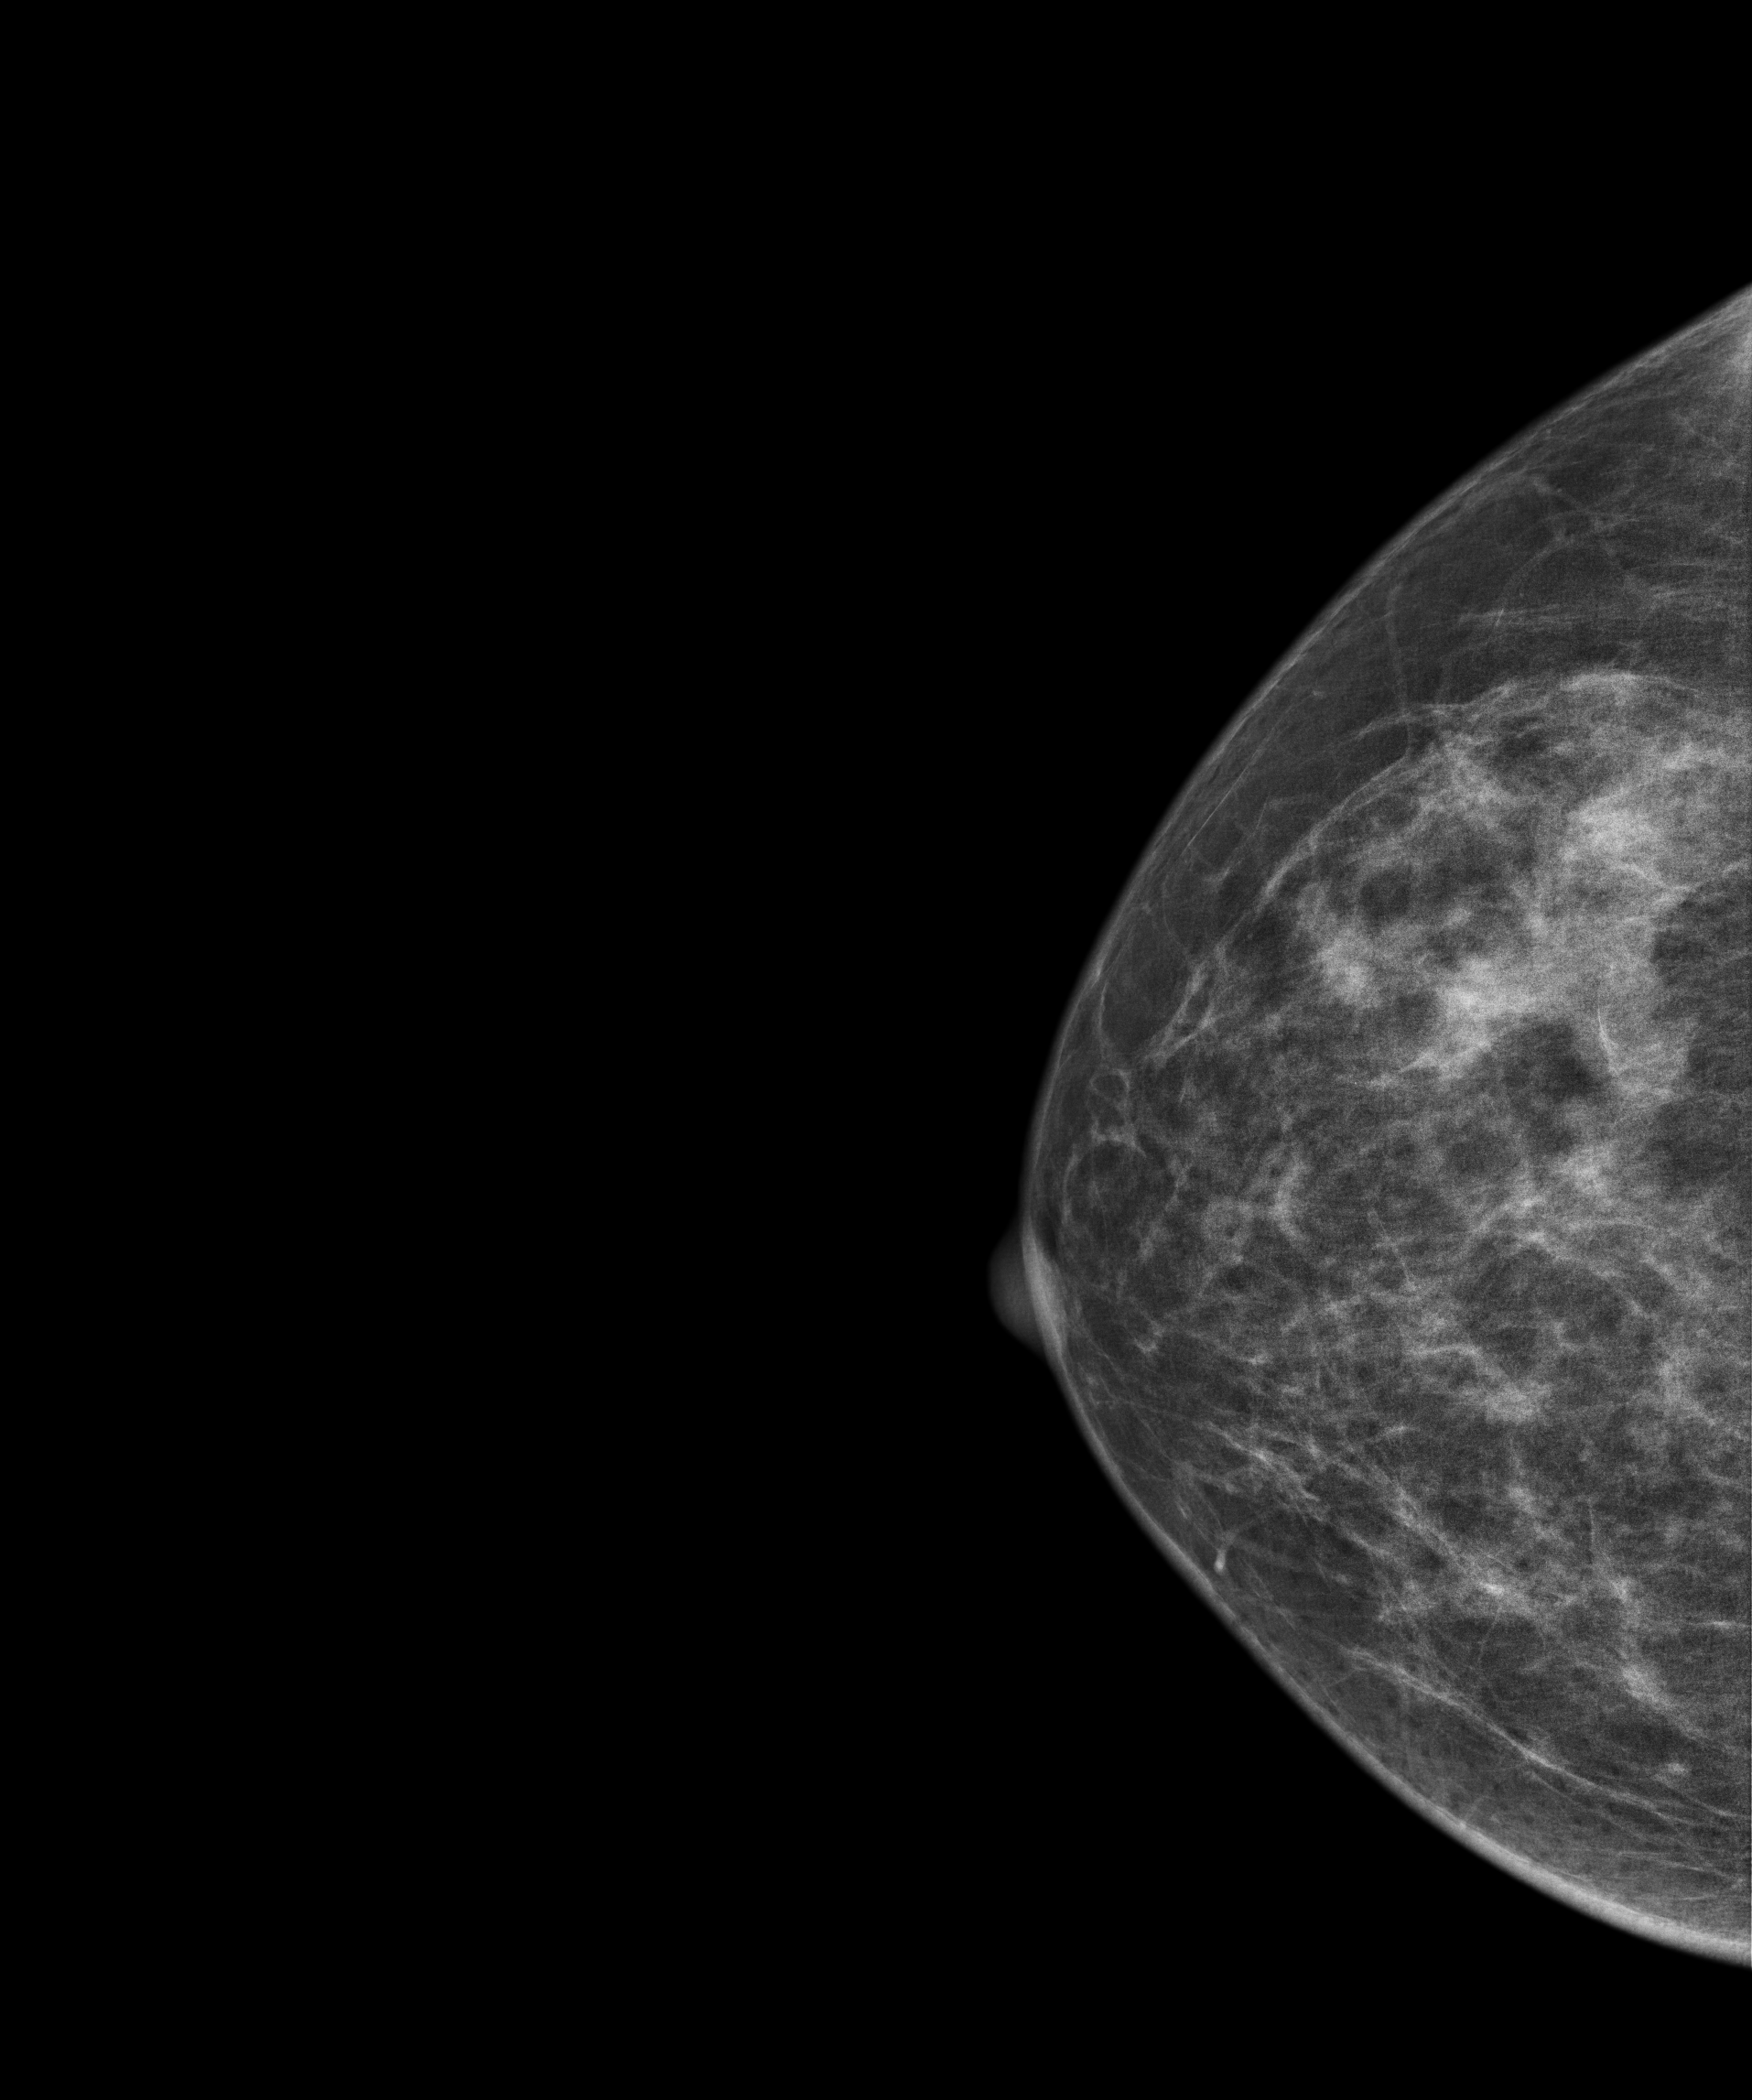
Mammogram, right breast, CC view. 52-year-old patient.
This breast has a mass, histologically confirmed benign.